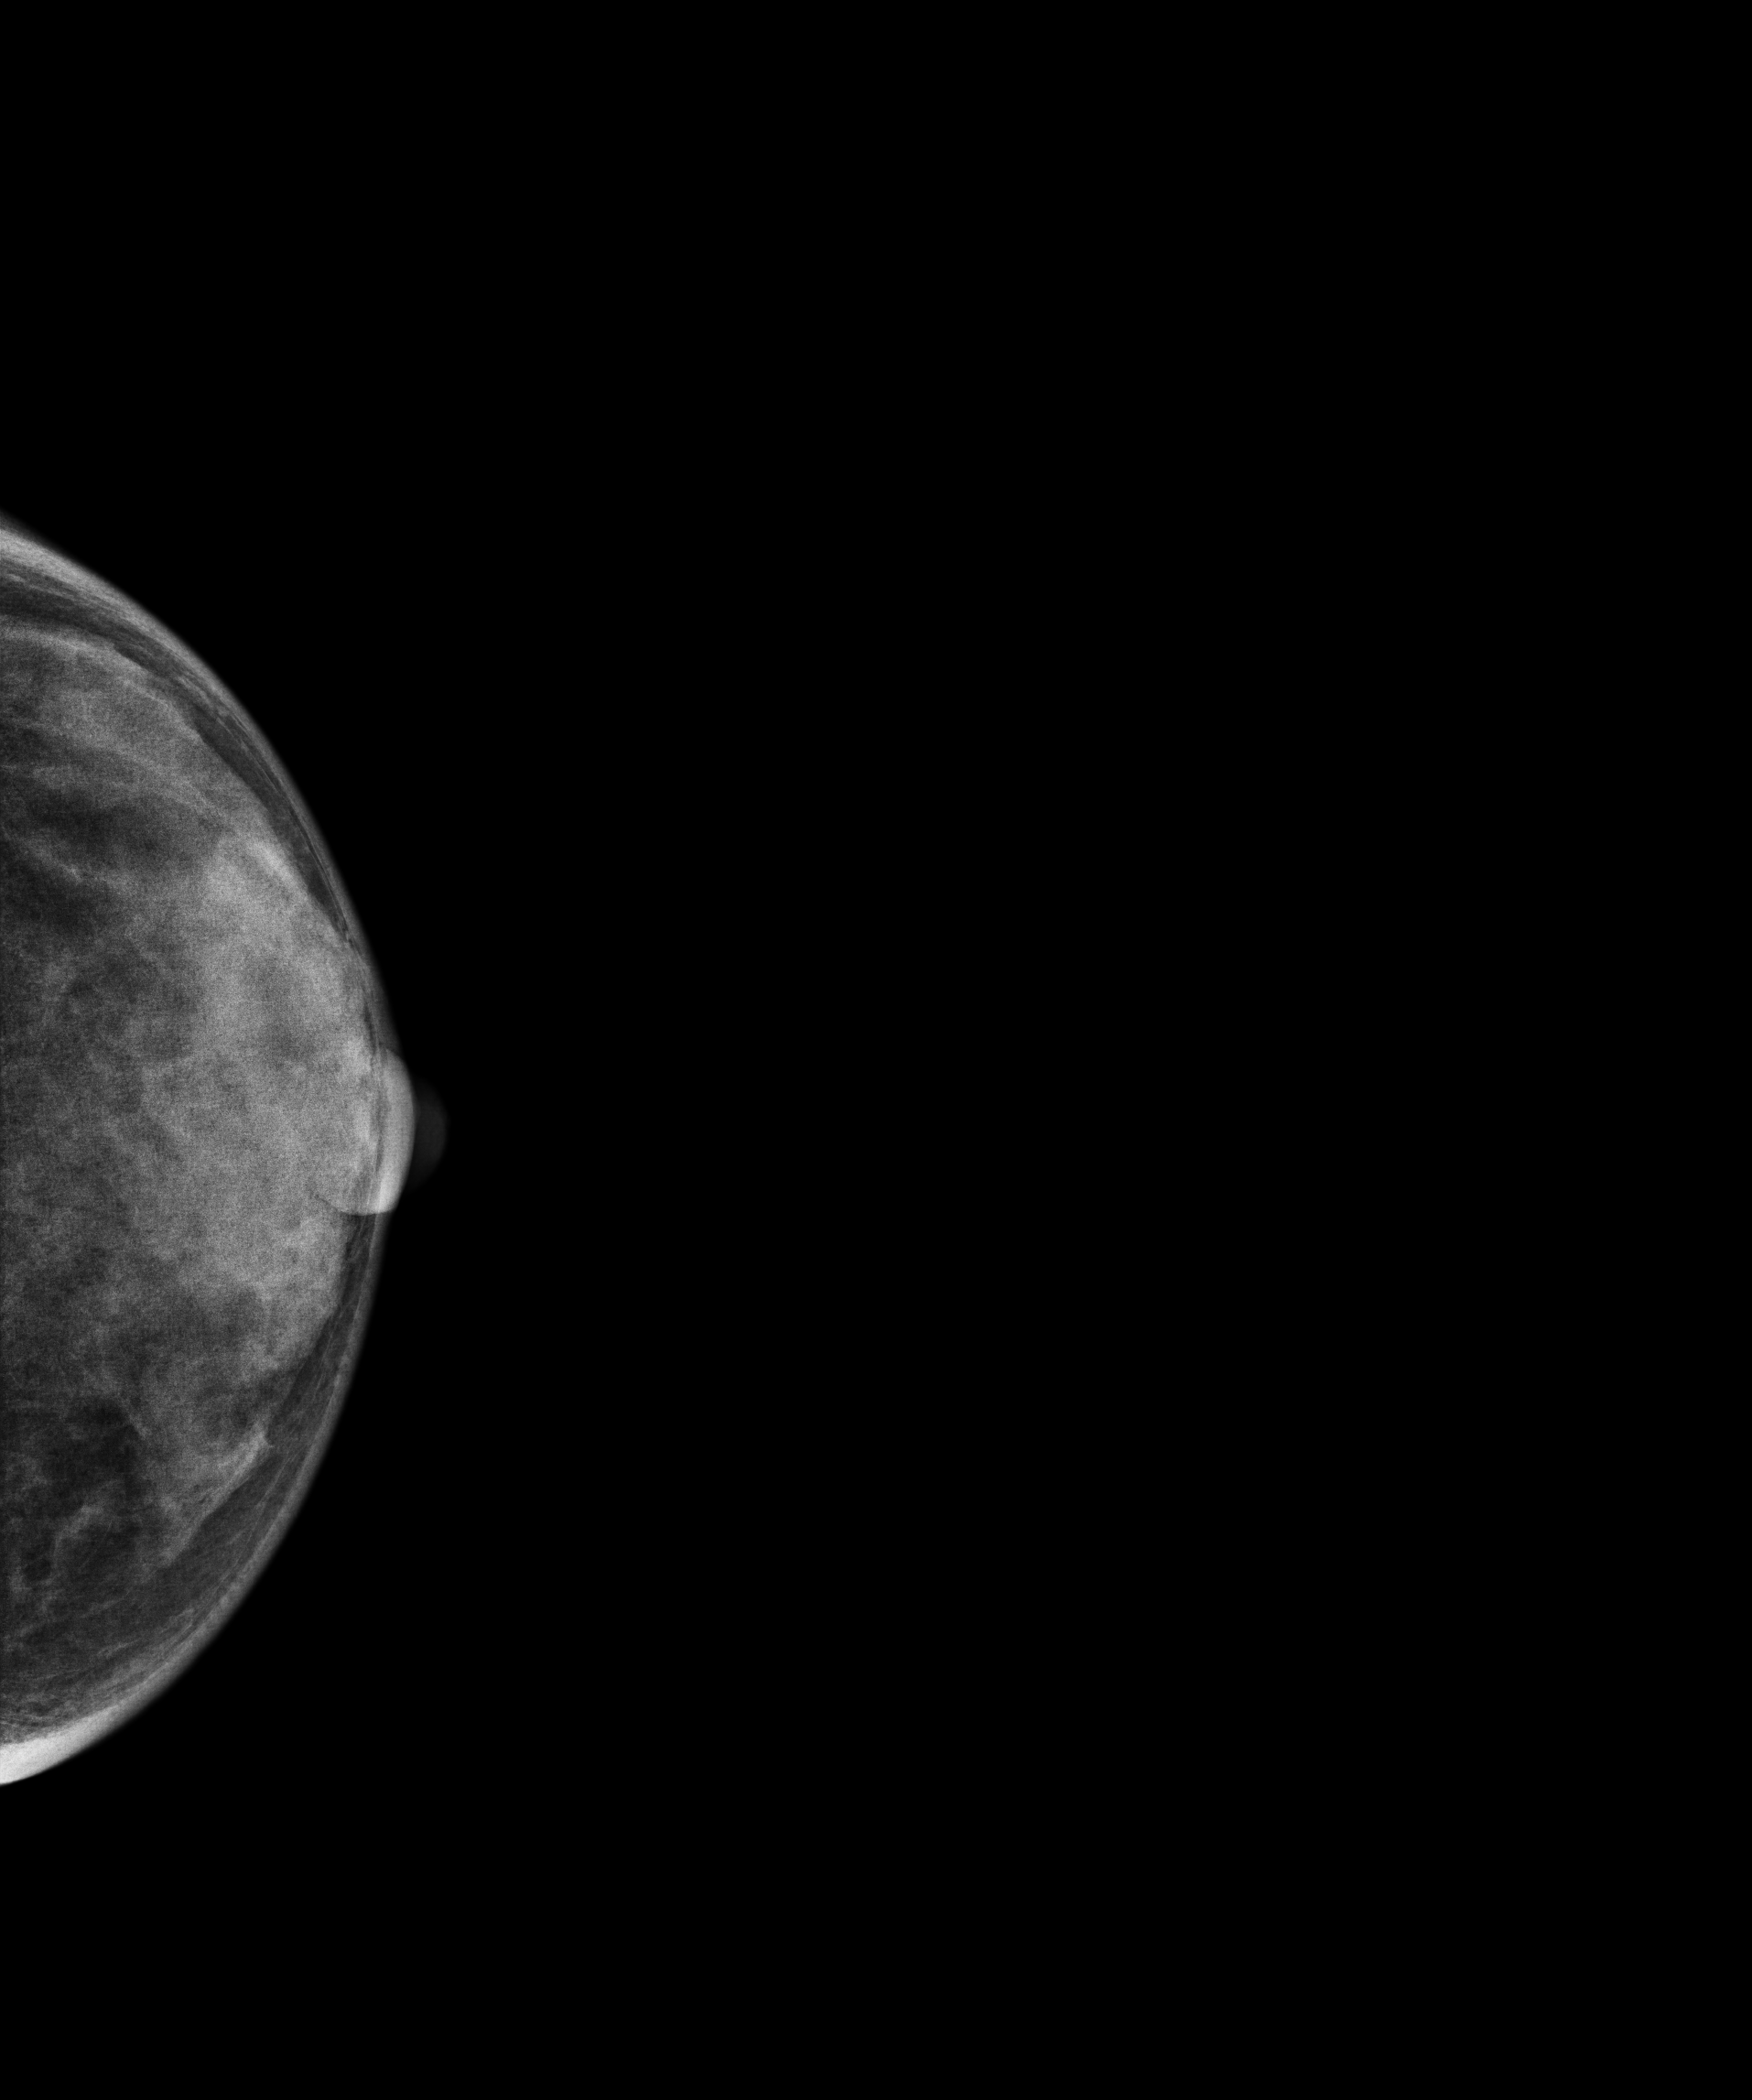
Digital mammography. Left breast, cranio-caudal projection. 37 y/o patient.
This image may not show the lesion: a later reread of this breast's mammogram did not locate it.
This breast has a mass, biopsy-confirmed malignant.